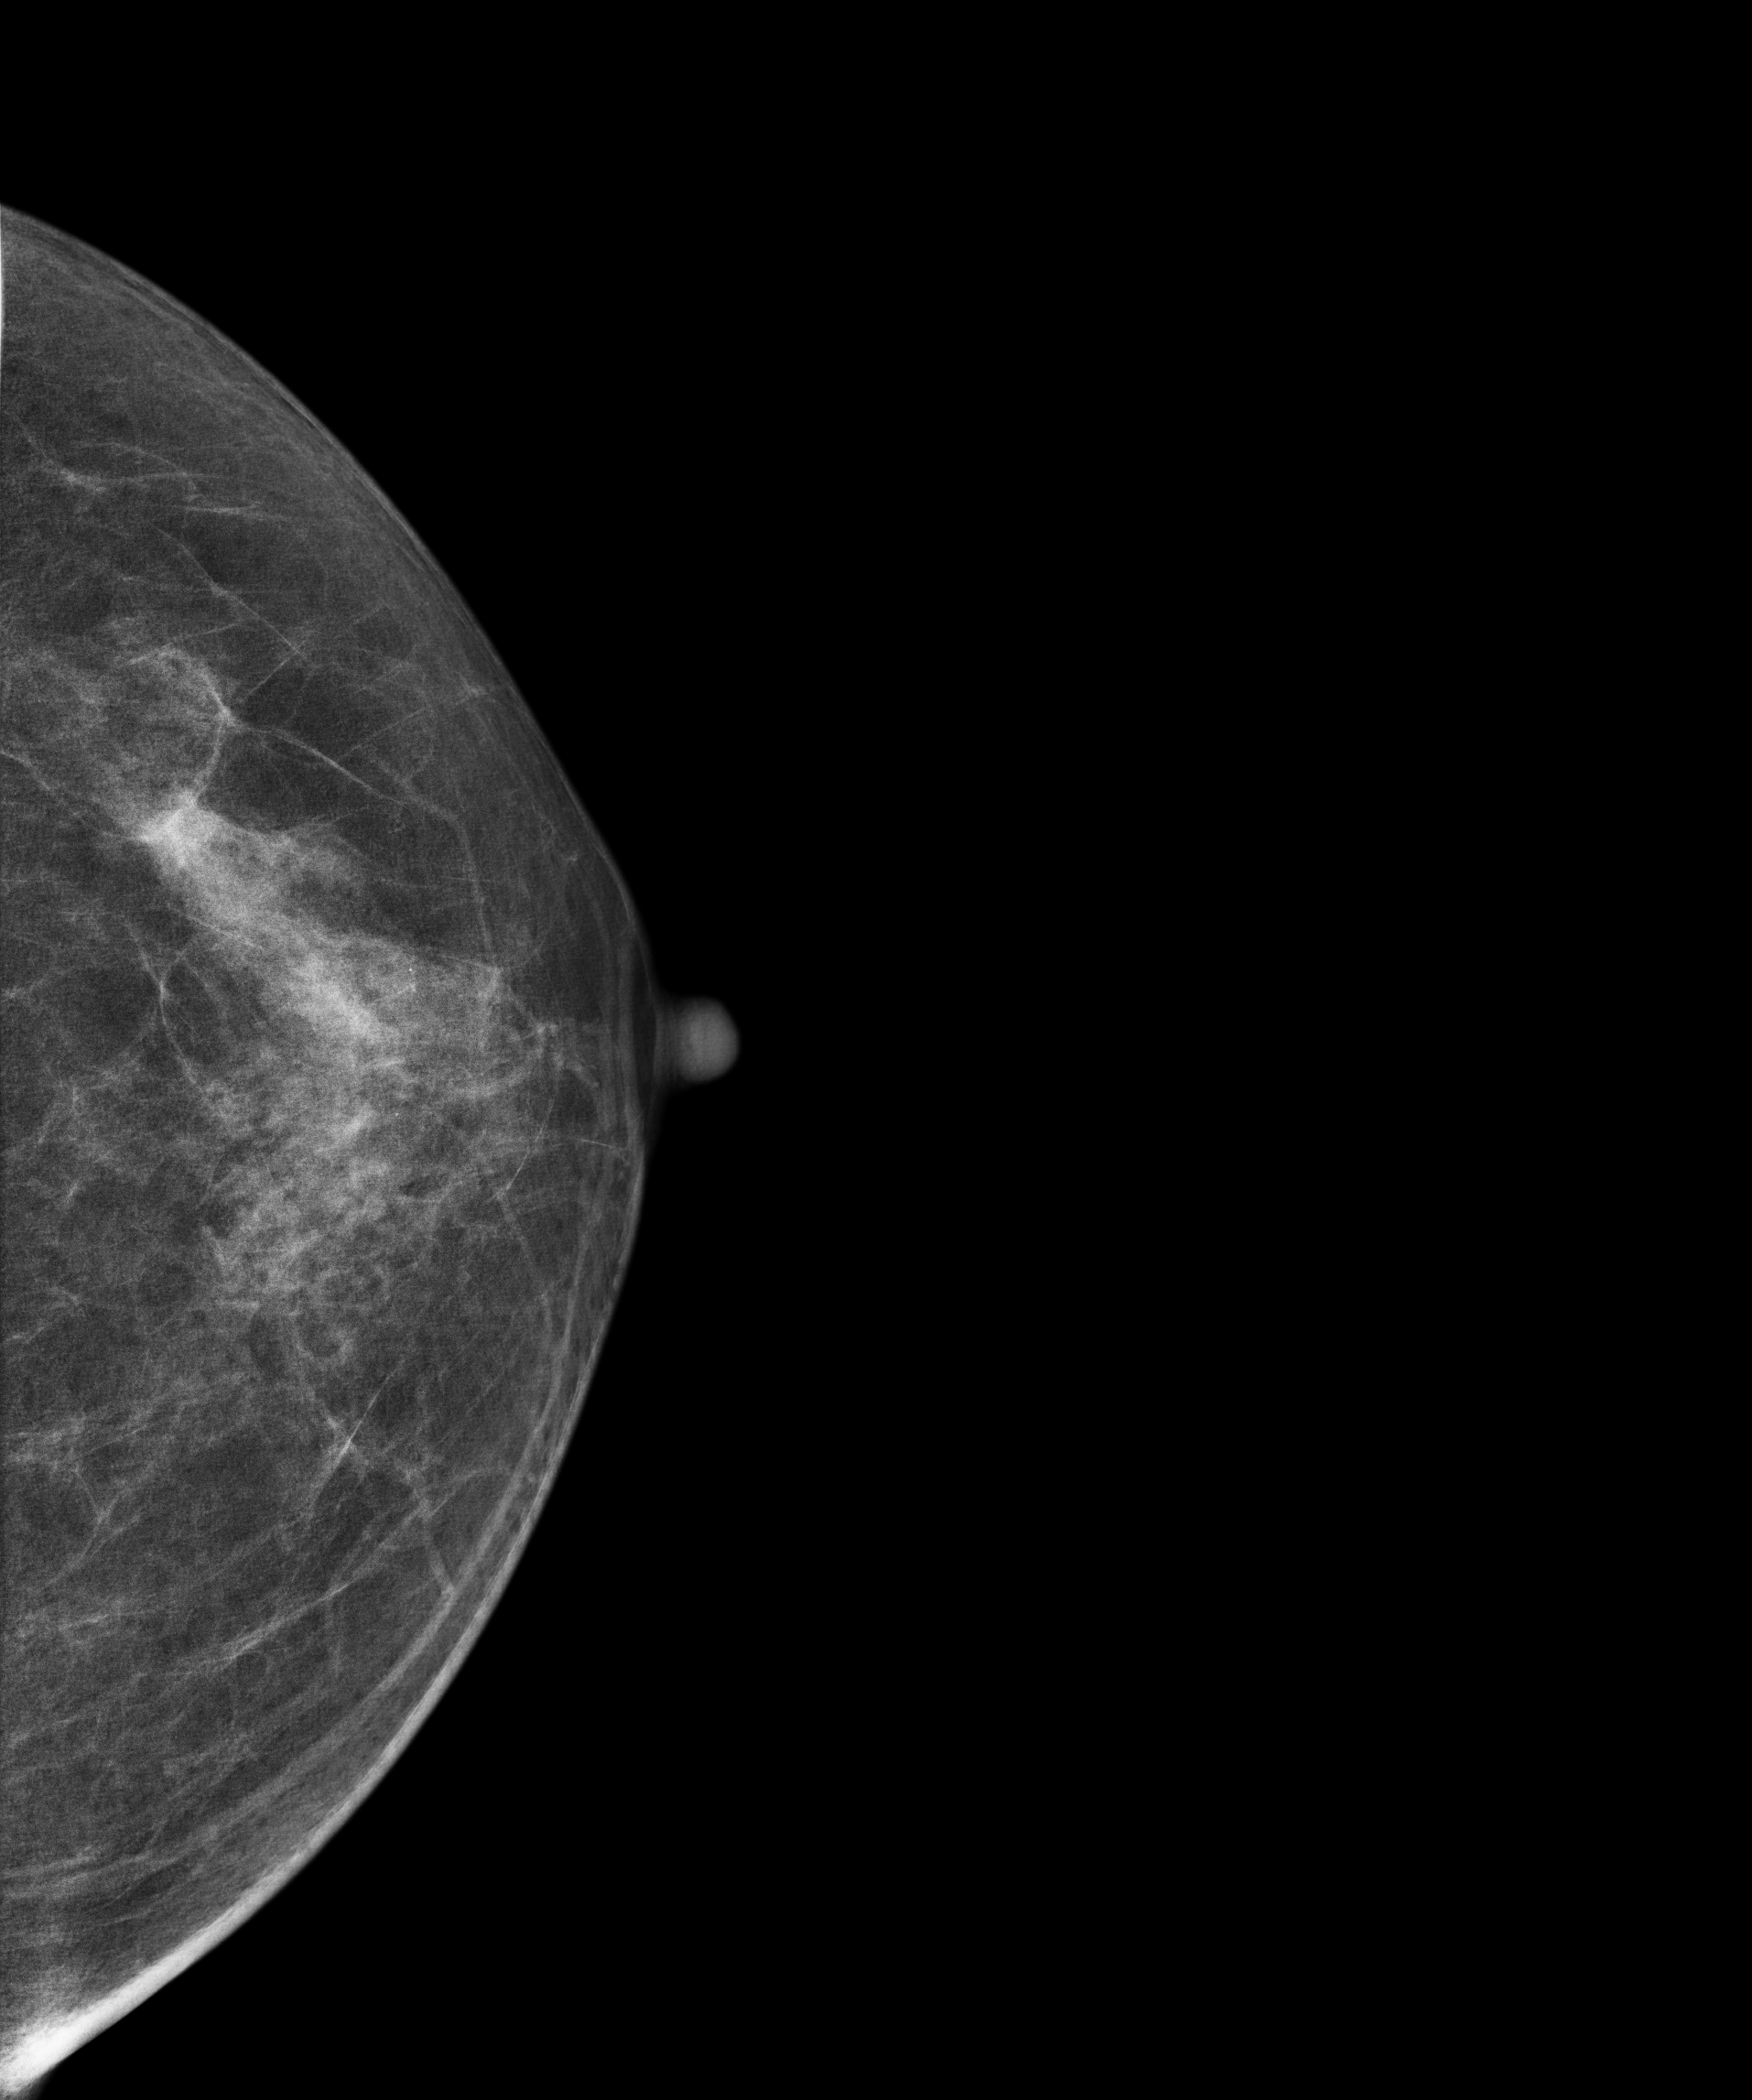
Mammogram — left CC. Patient age 66.
Contralateral breast — no documented abnormality on this side.